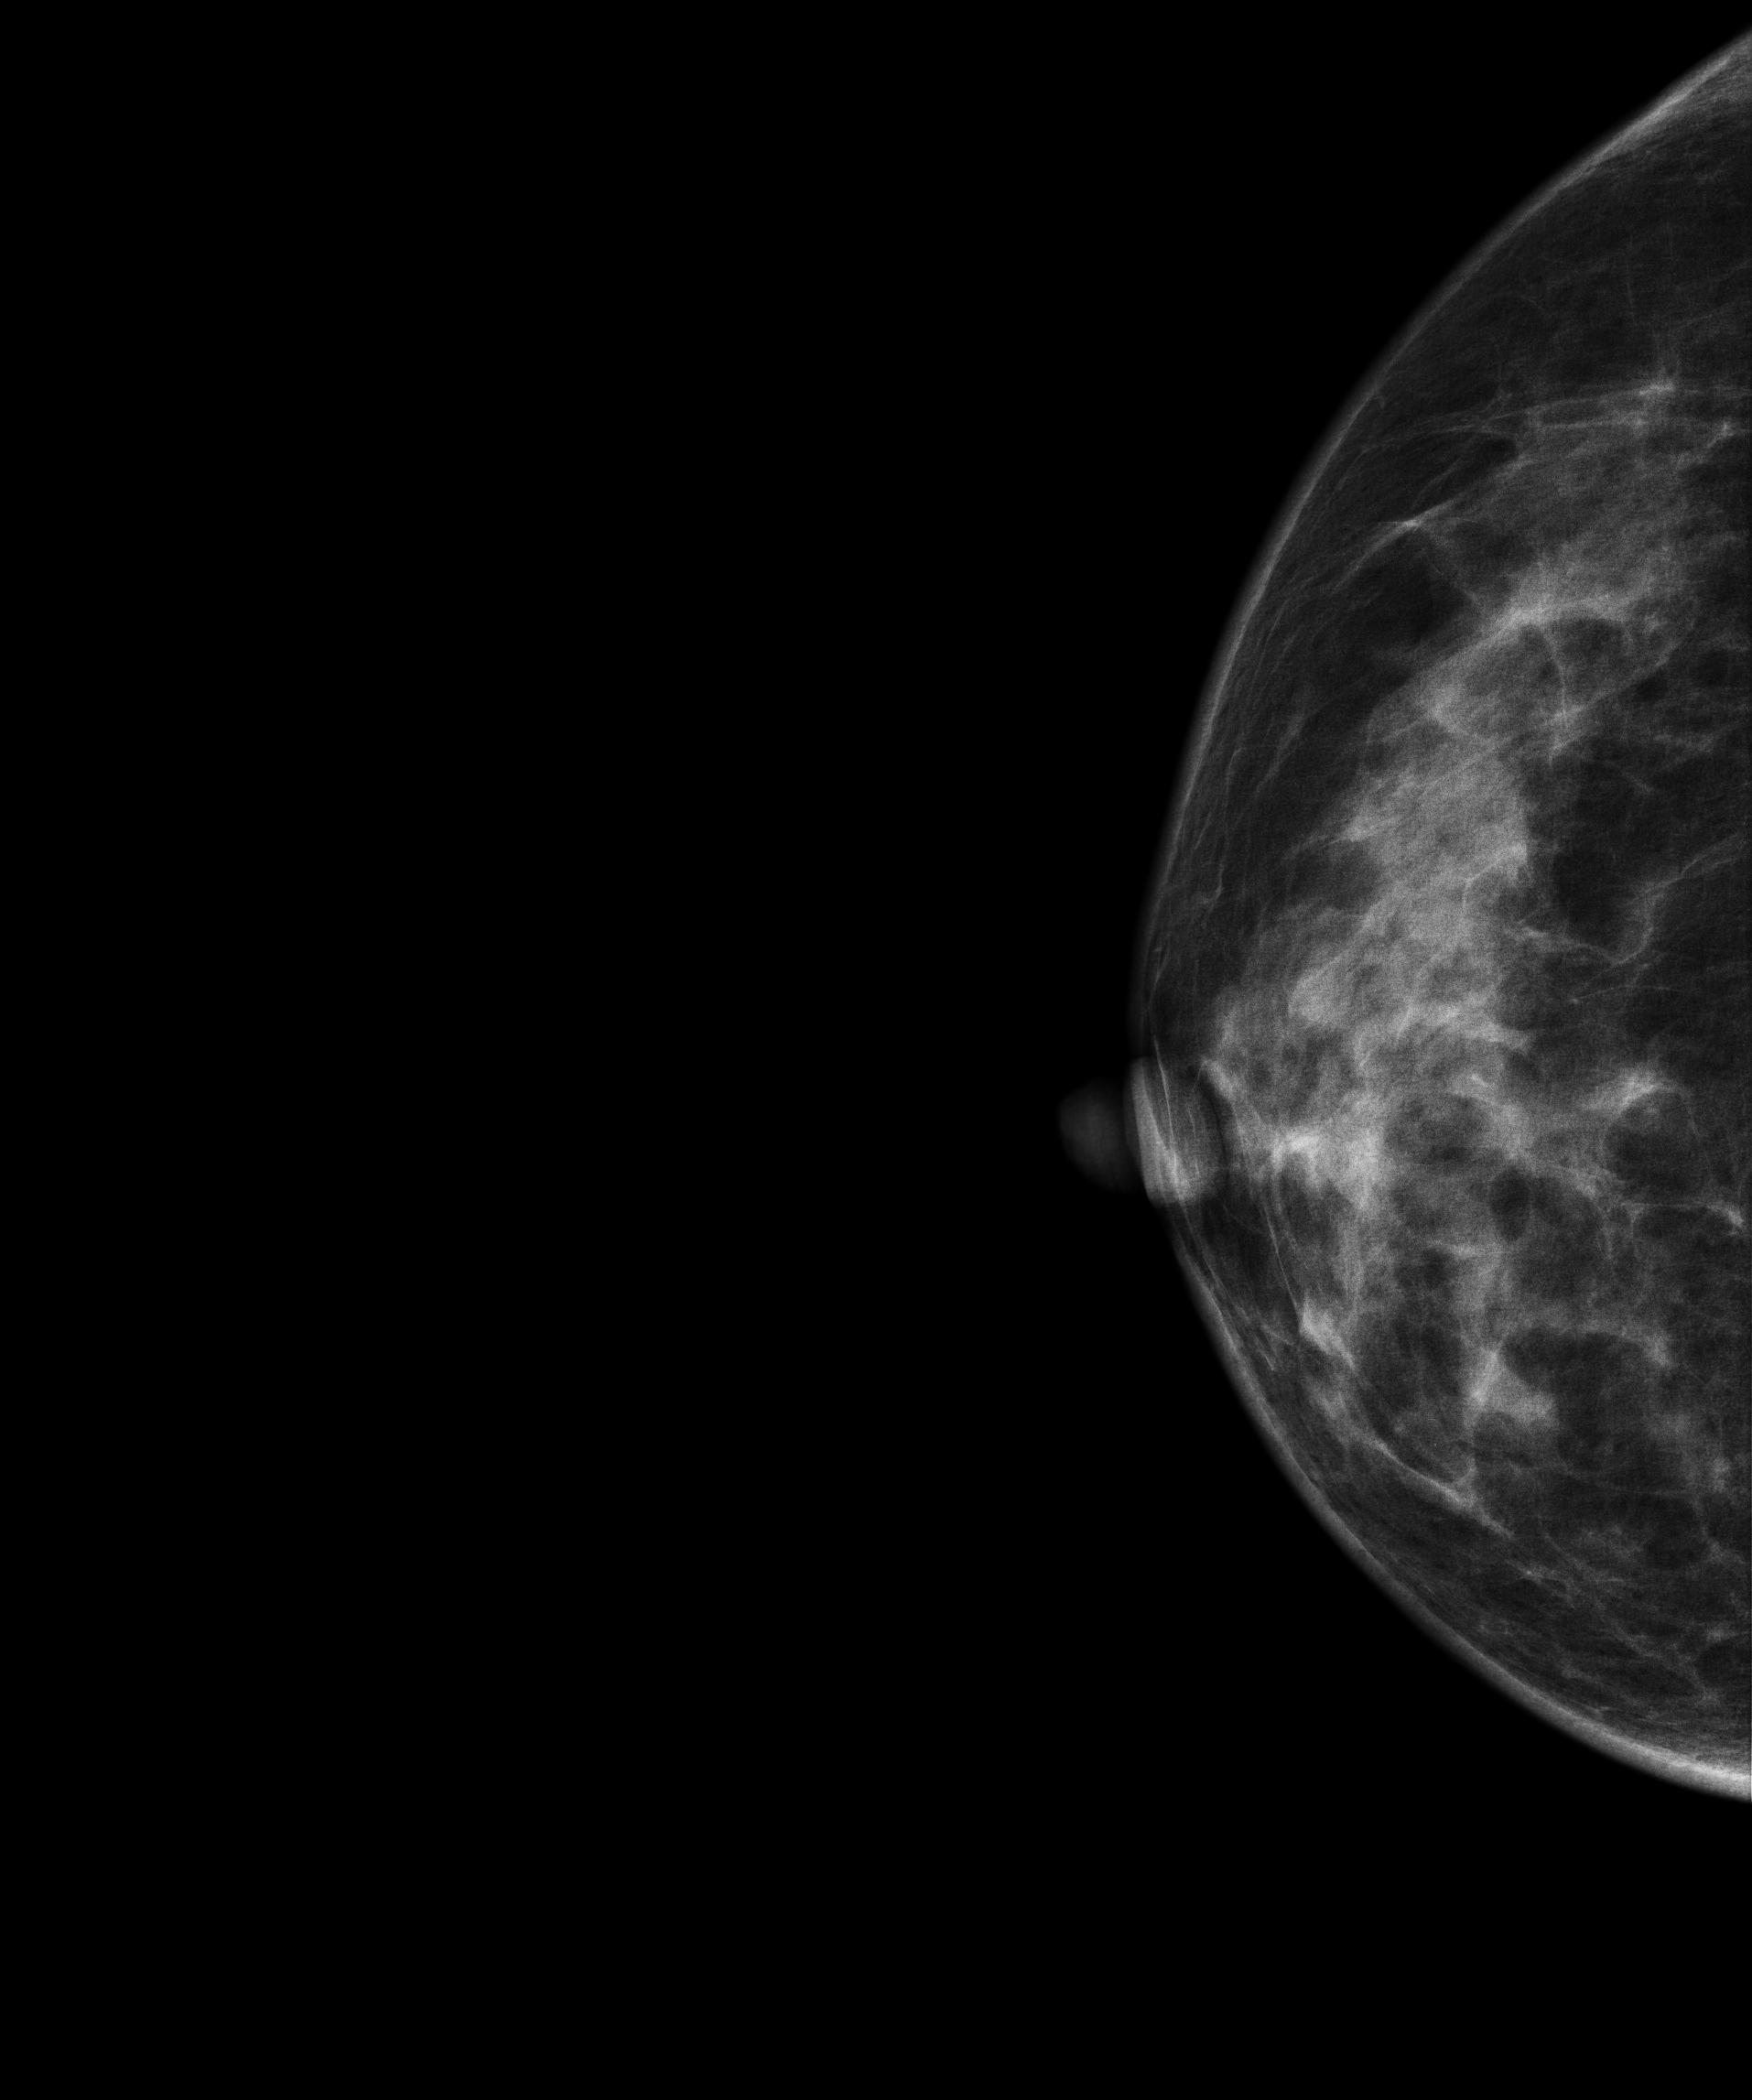
Digital mammography. Right breast, CC projection. 44-year-old patient.
Contralateral breast — no documented abnormality on this side.